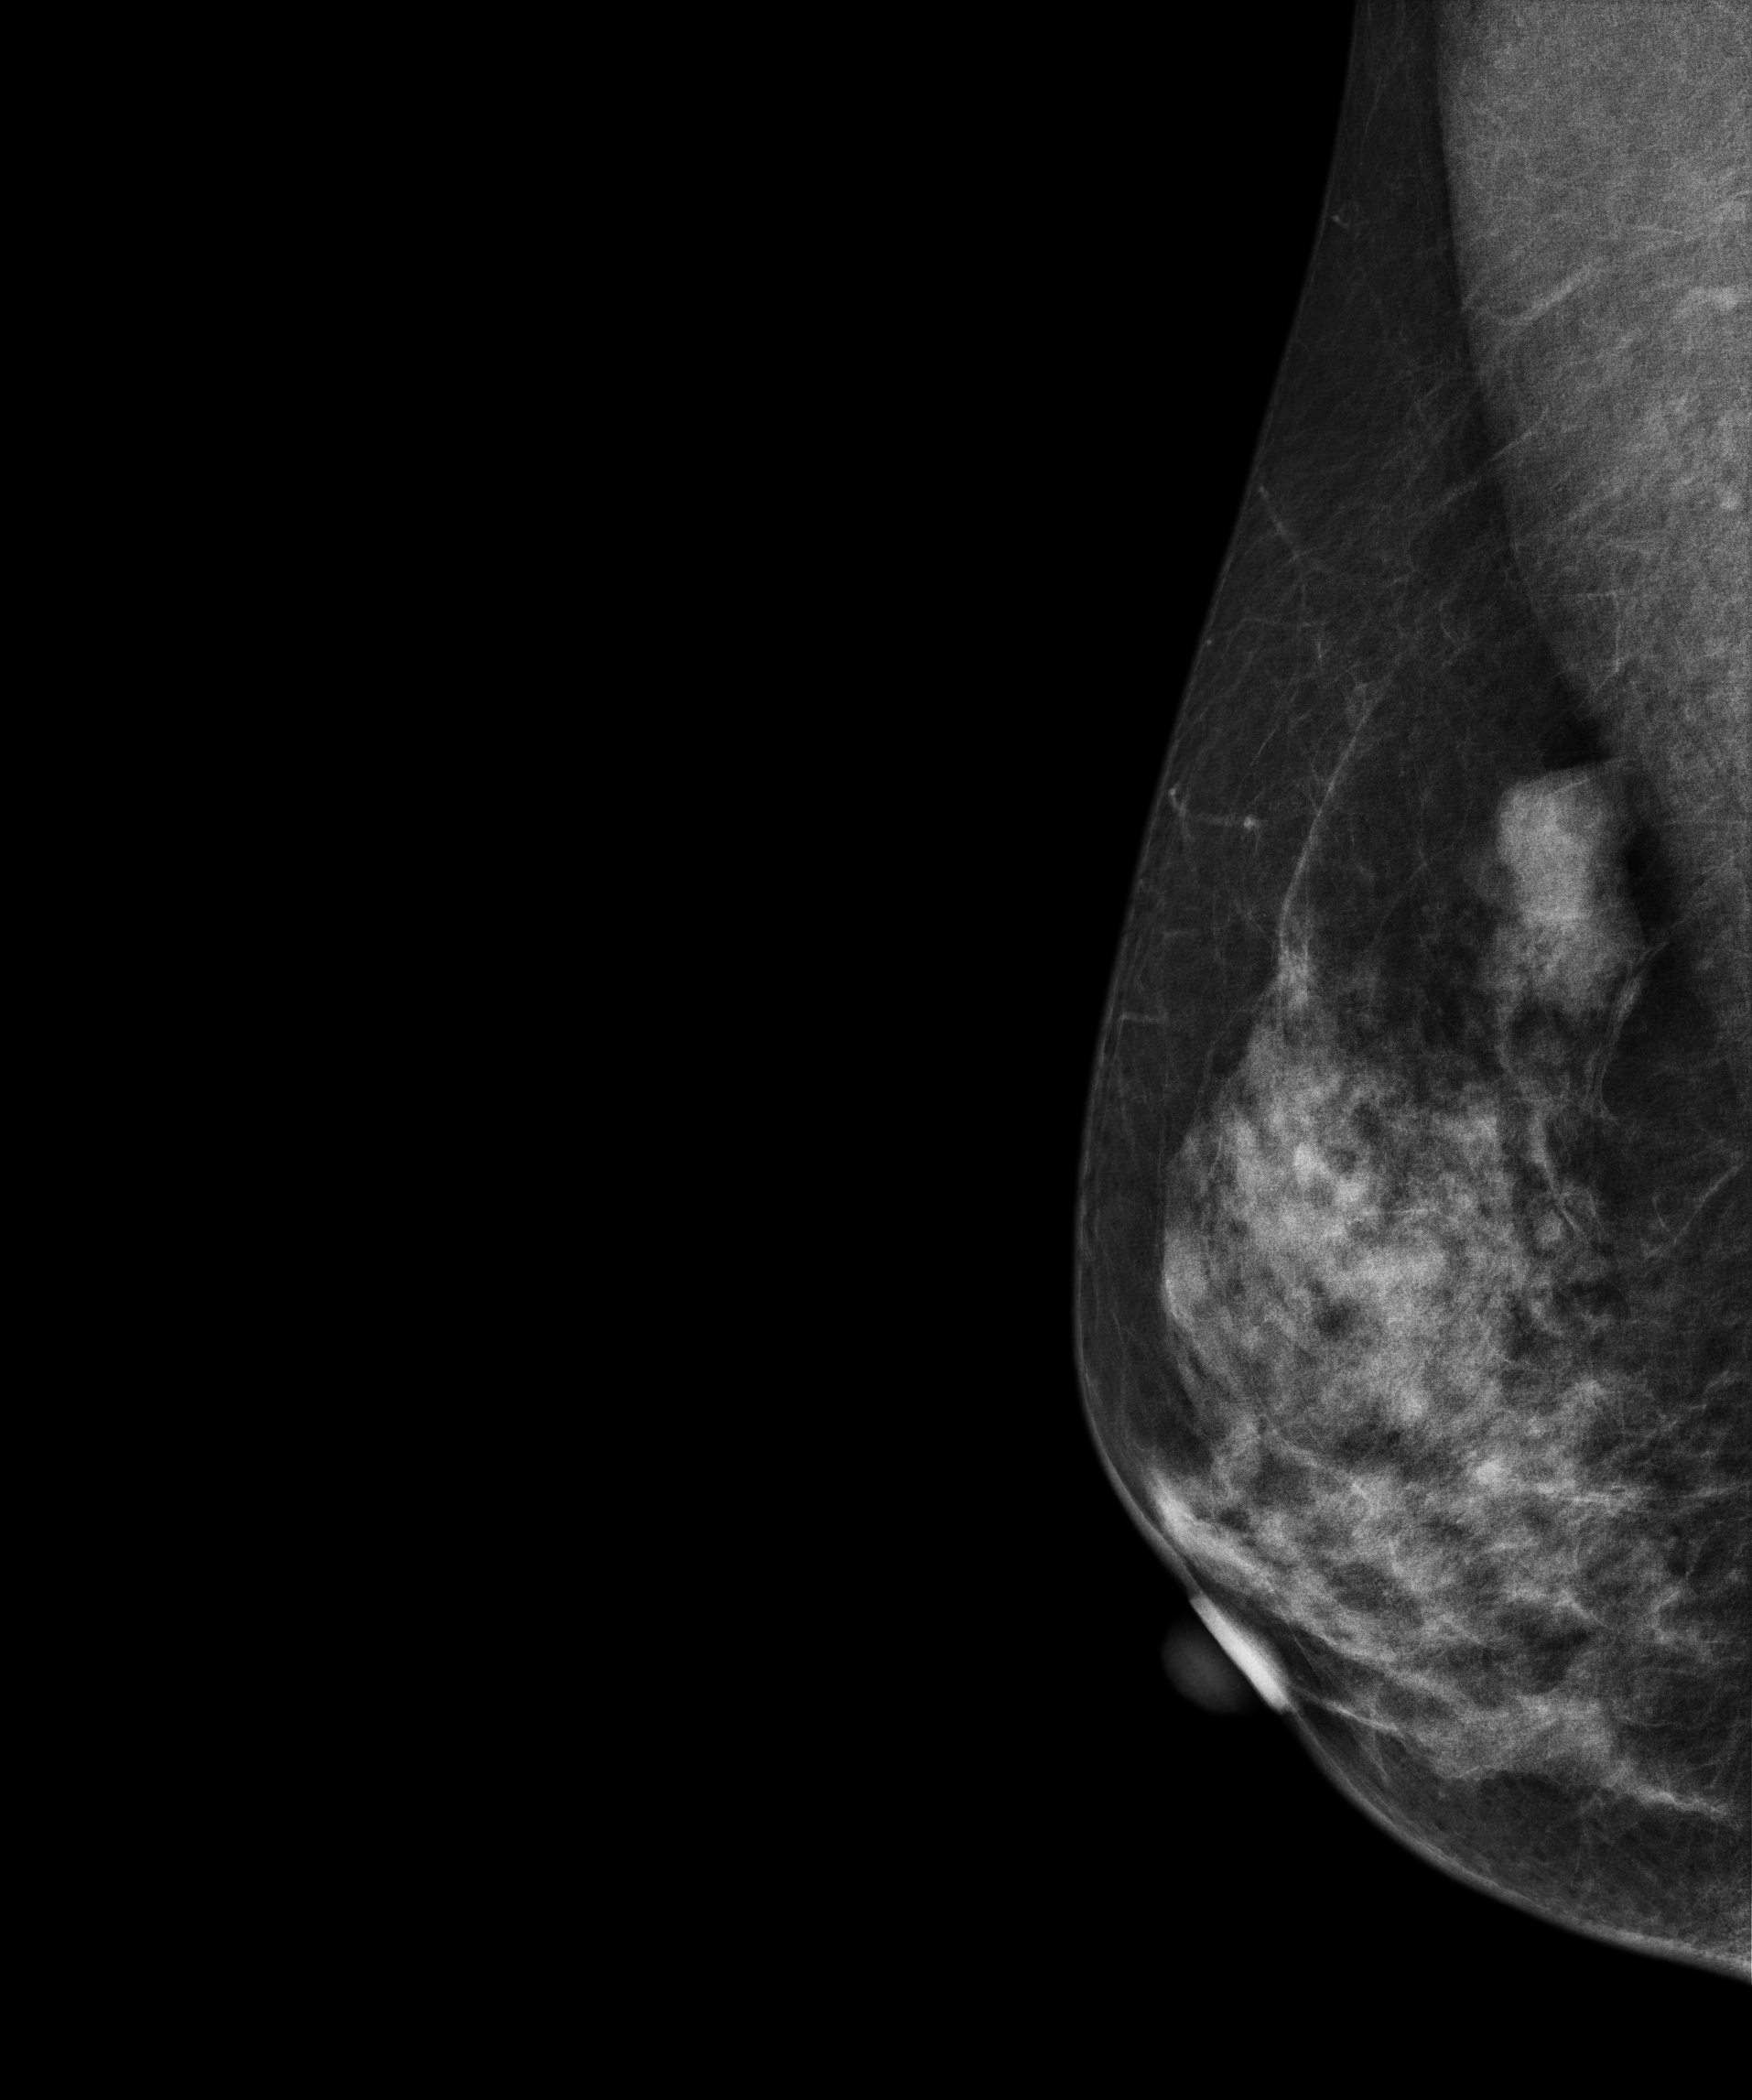
Right-breast mammogram, MLO. 47-year-old patient.
This breast has a mass, biopsy-proven benign.